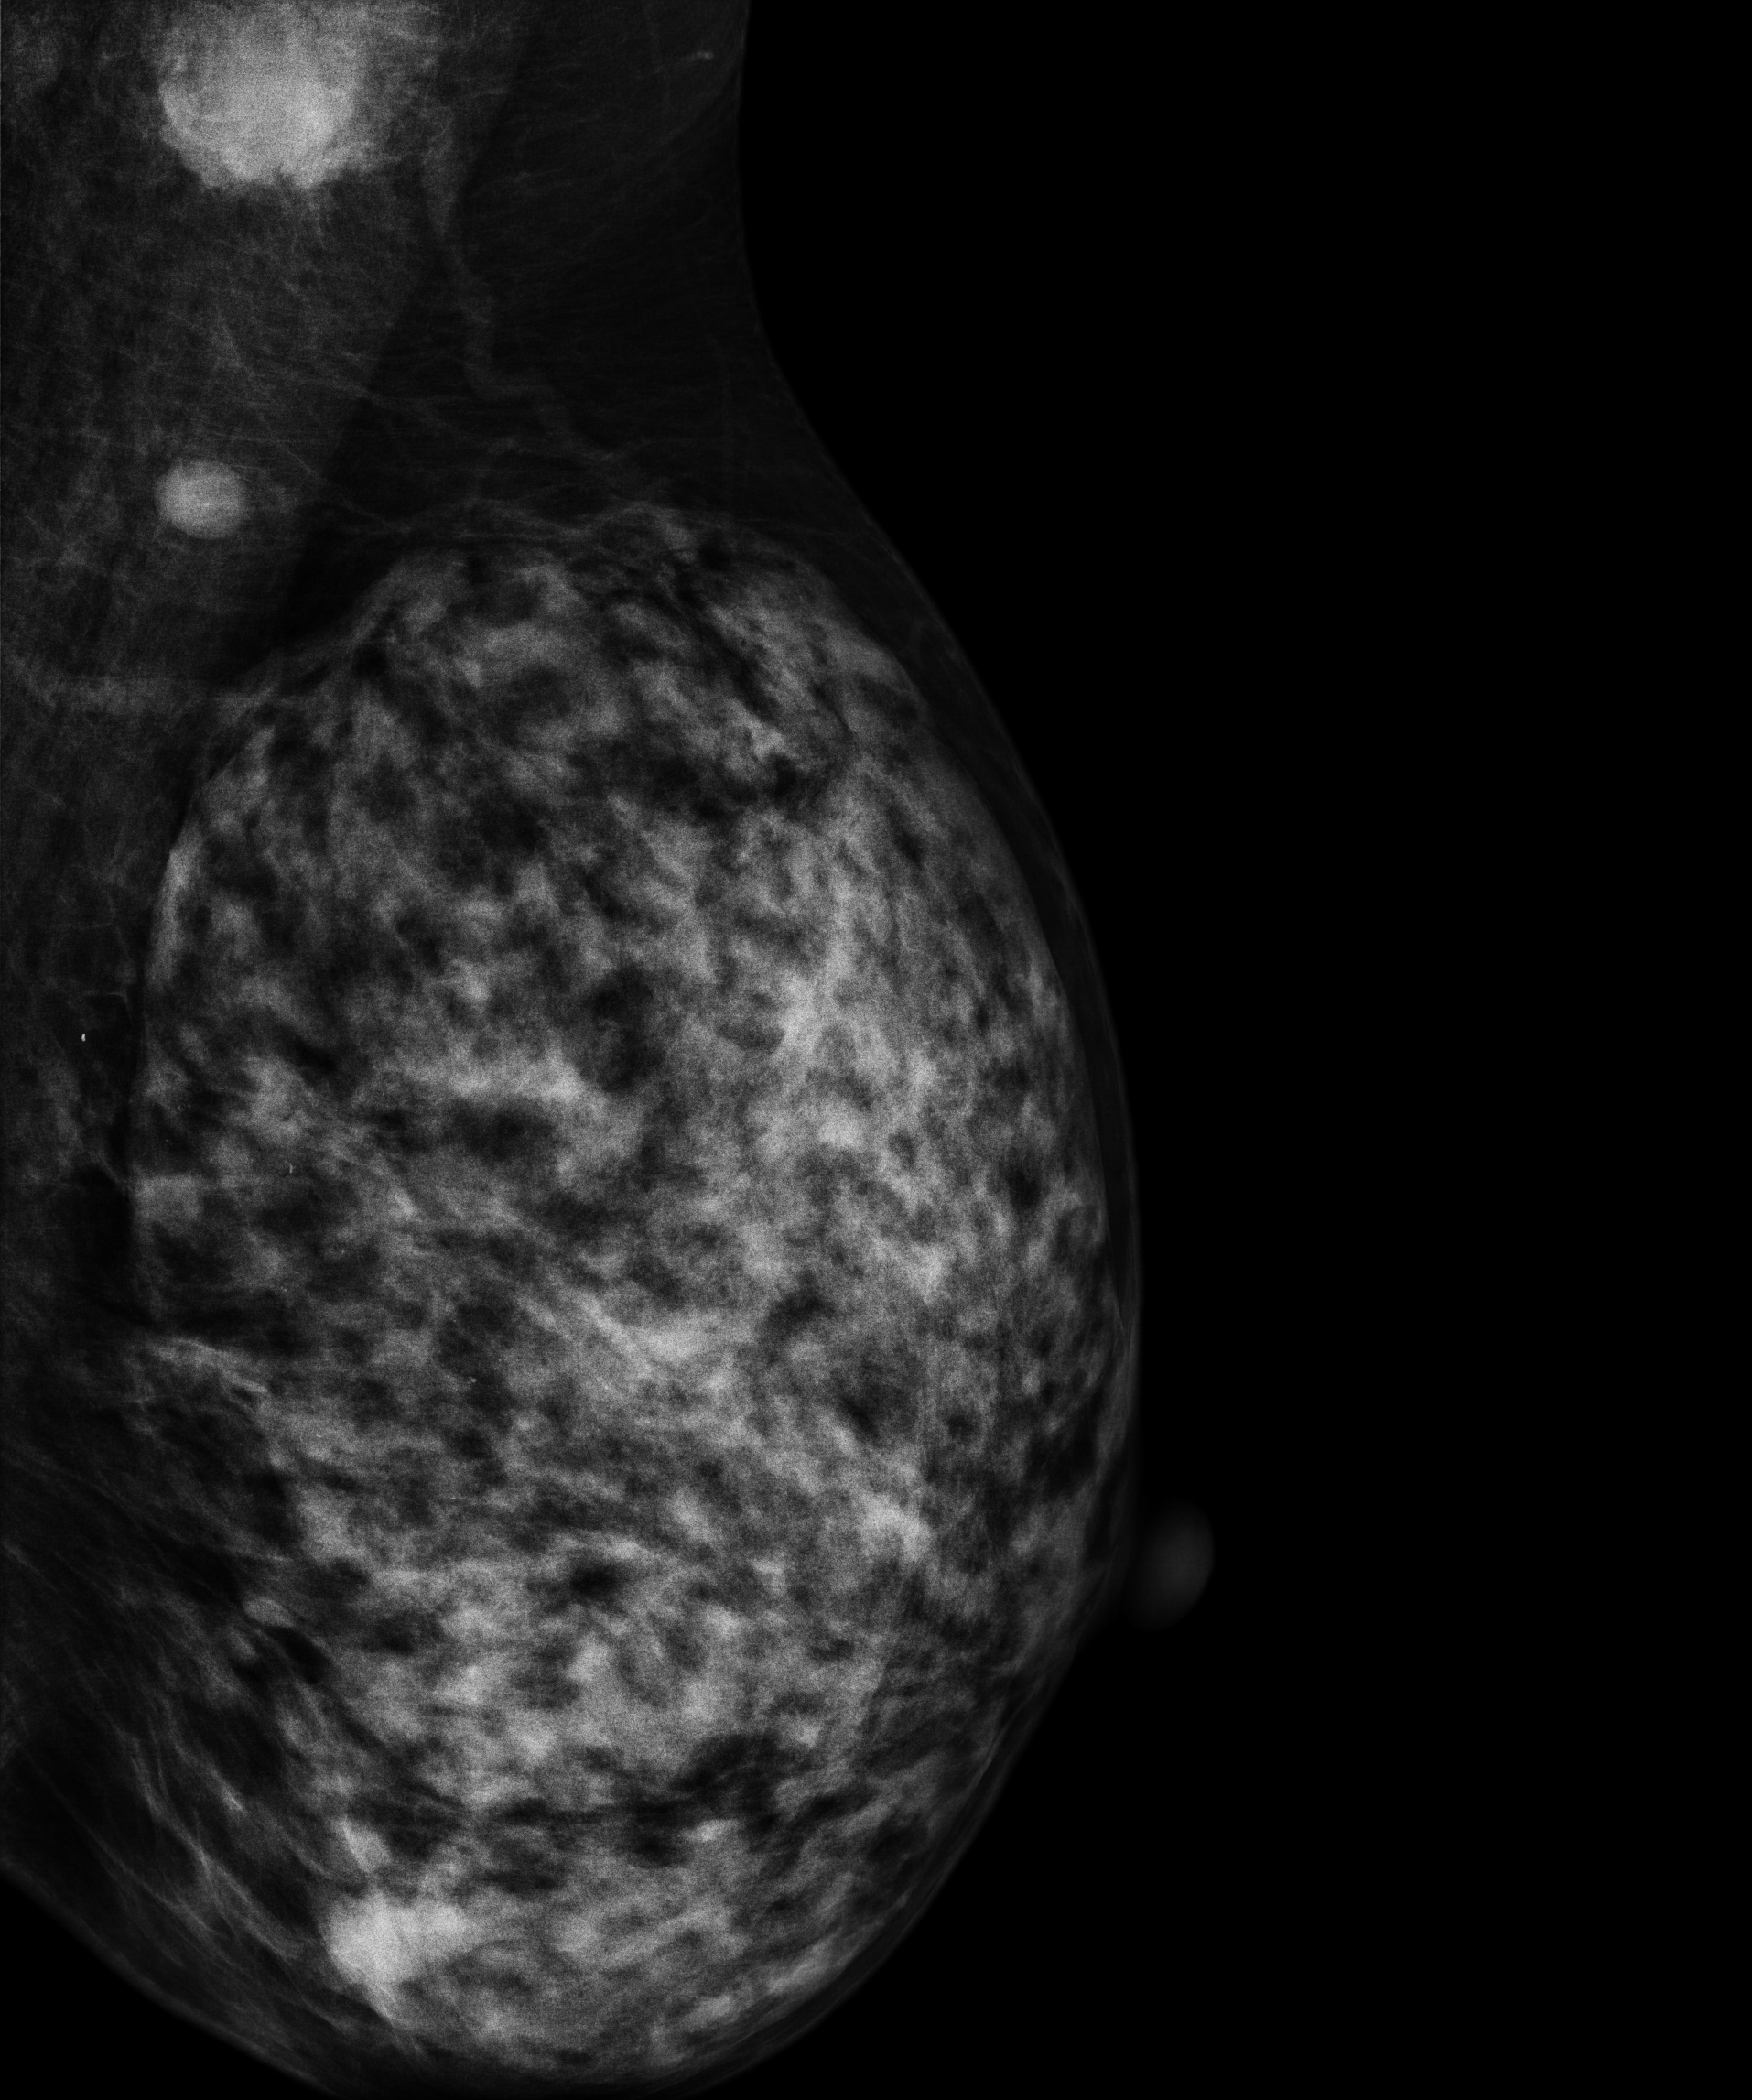
Digital mammography. Left breast, MLO projection. 56-year-old patient.
This breast has a mass, histologically confirmed malignant.